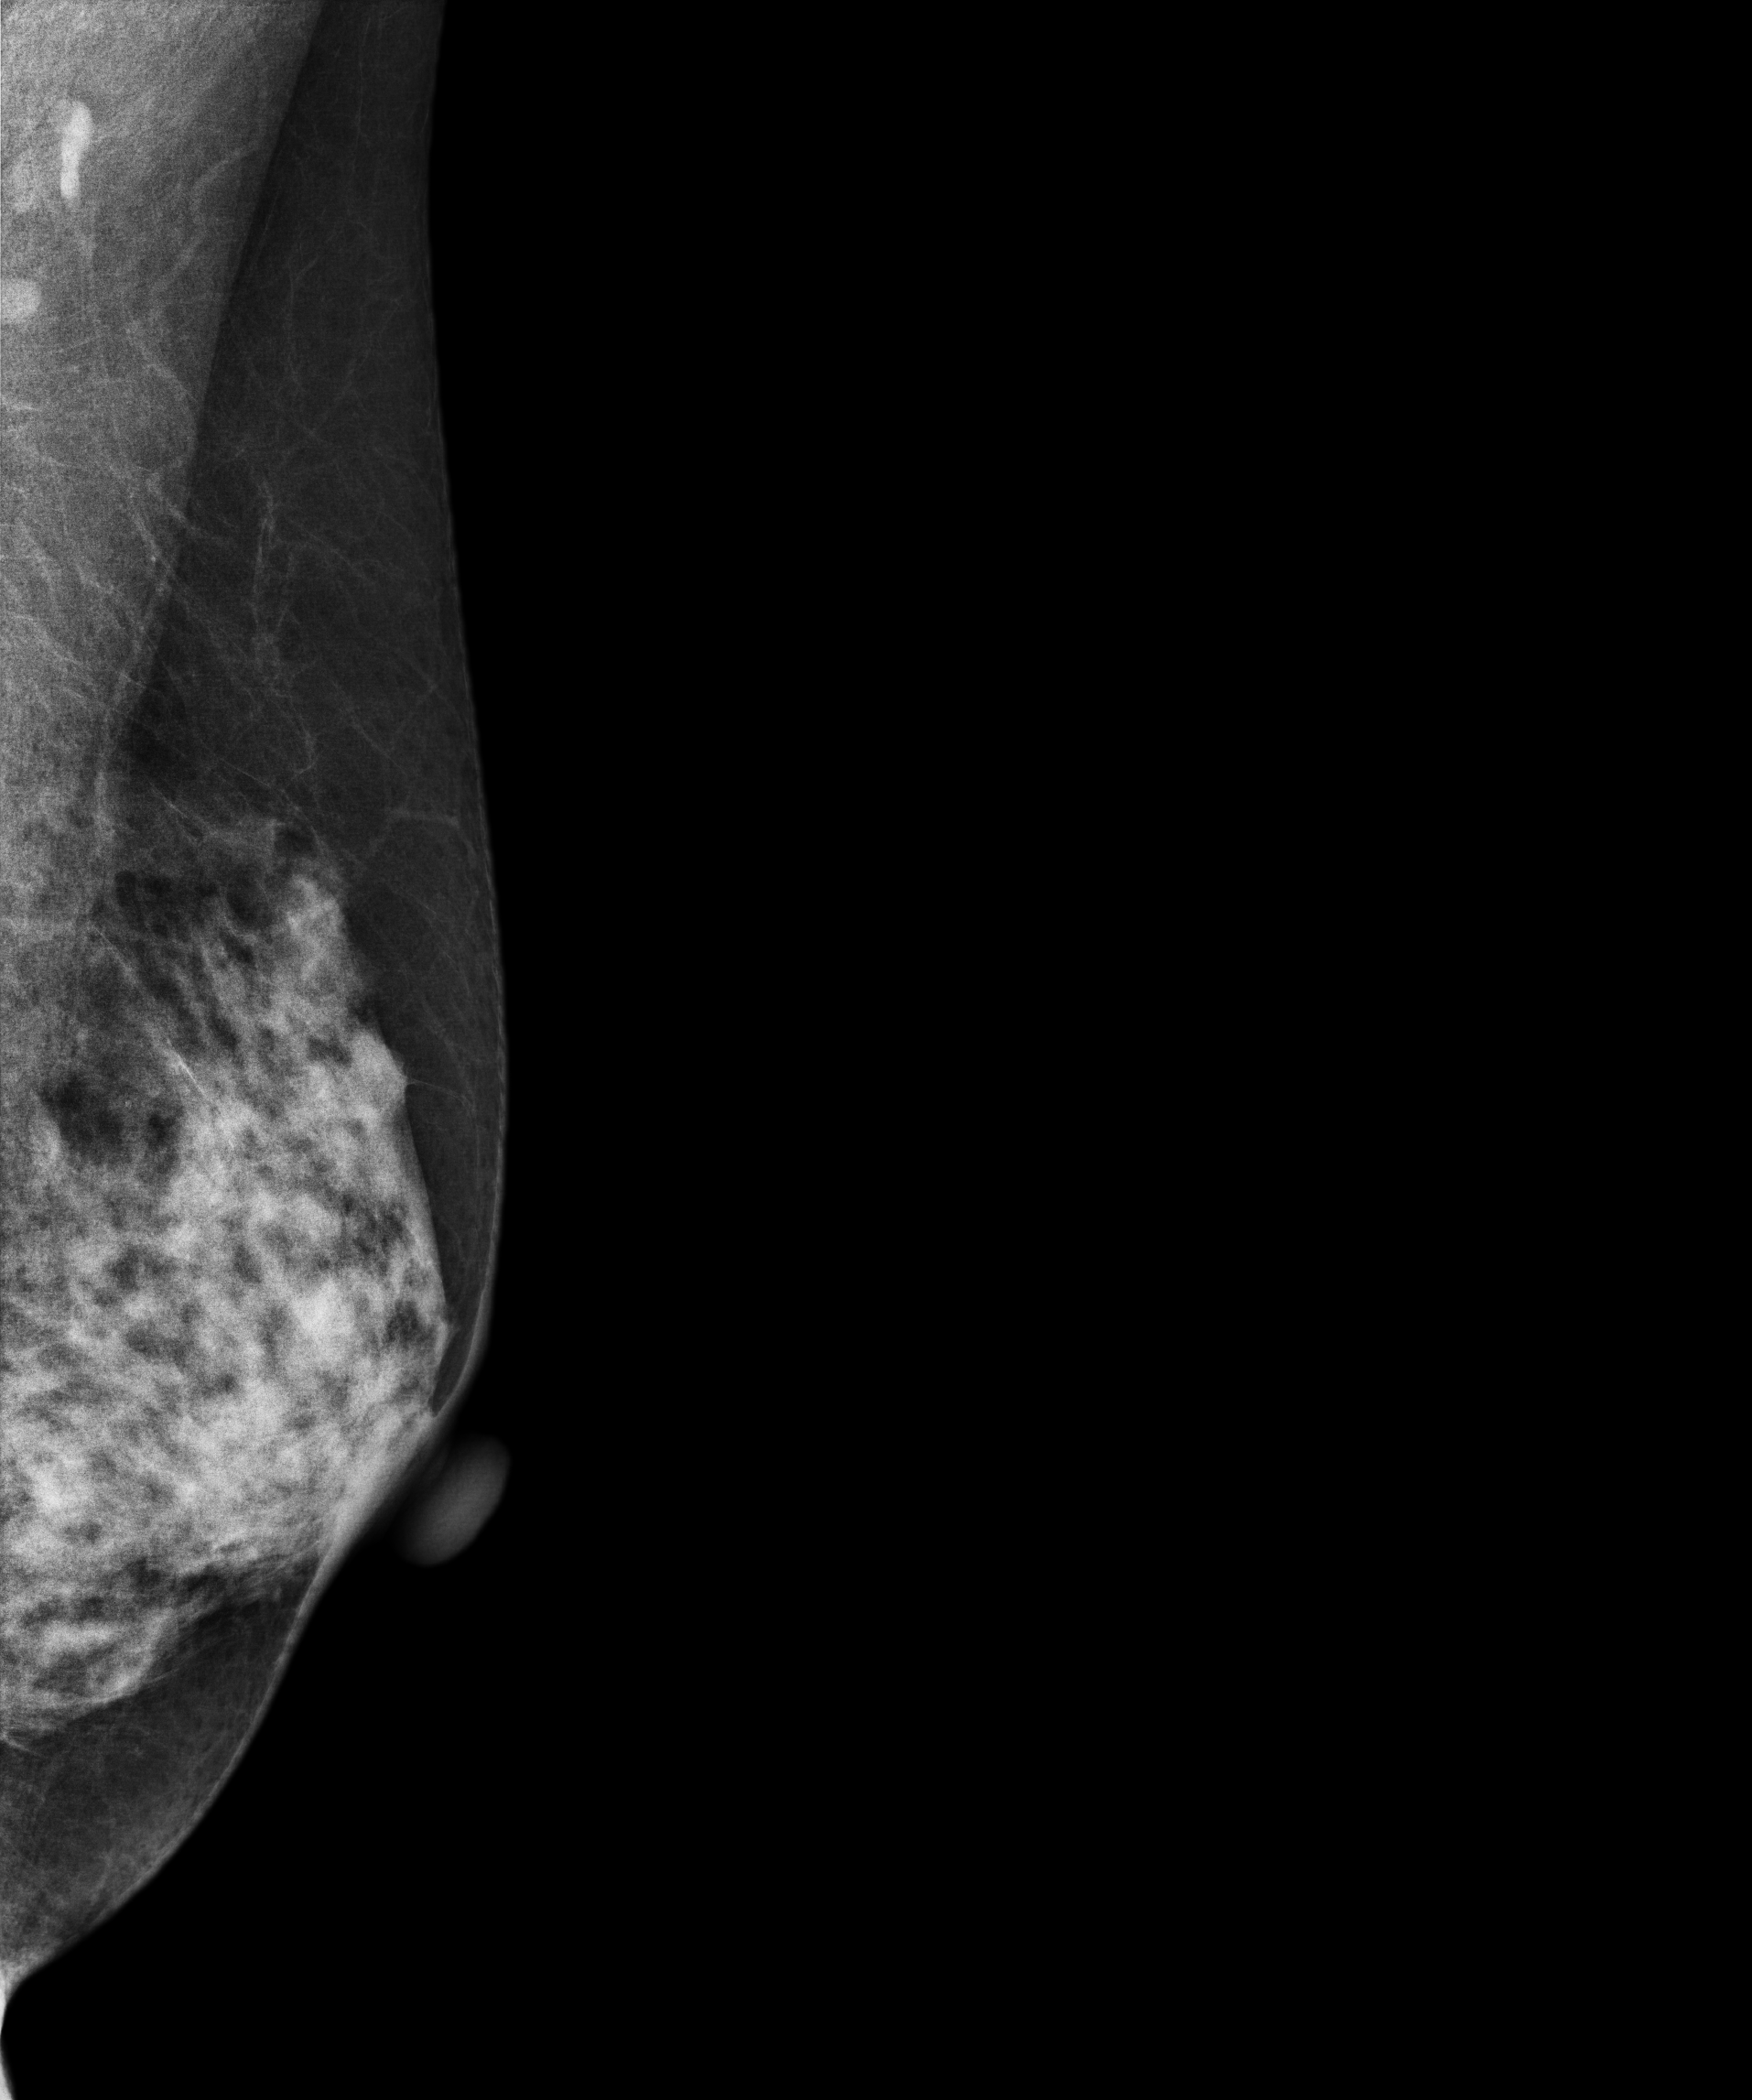
Left-breast mammogram, MLO. Patient age 50.
Contralateral breast — no documented abnormality on this side.